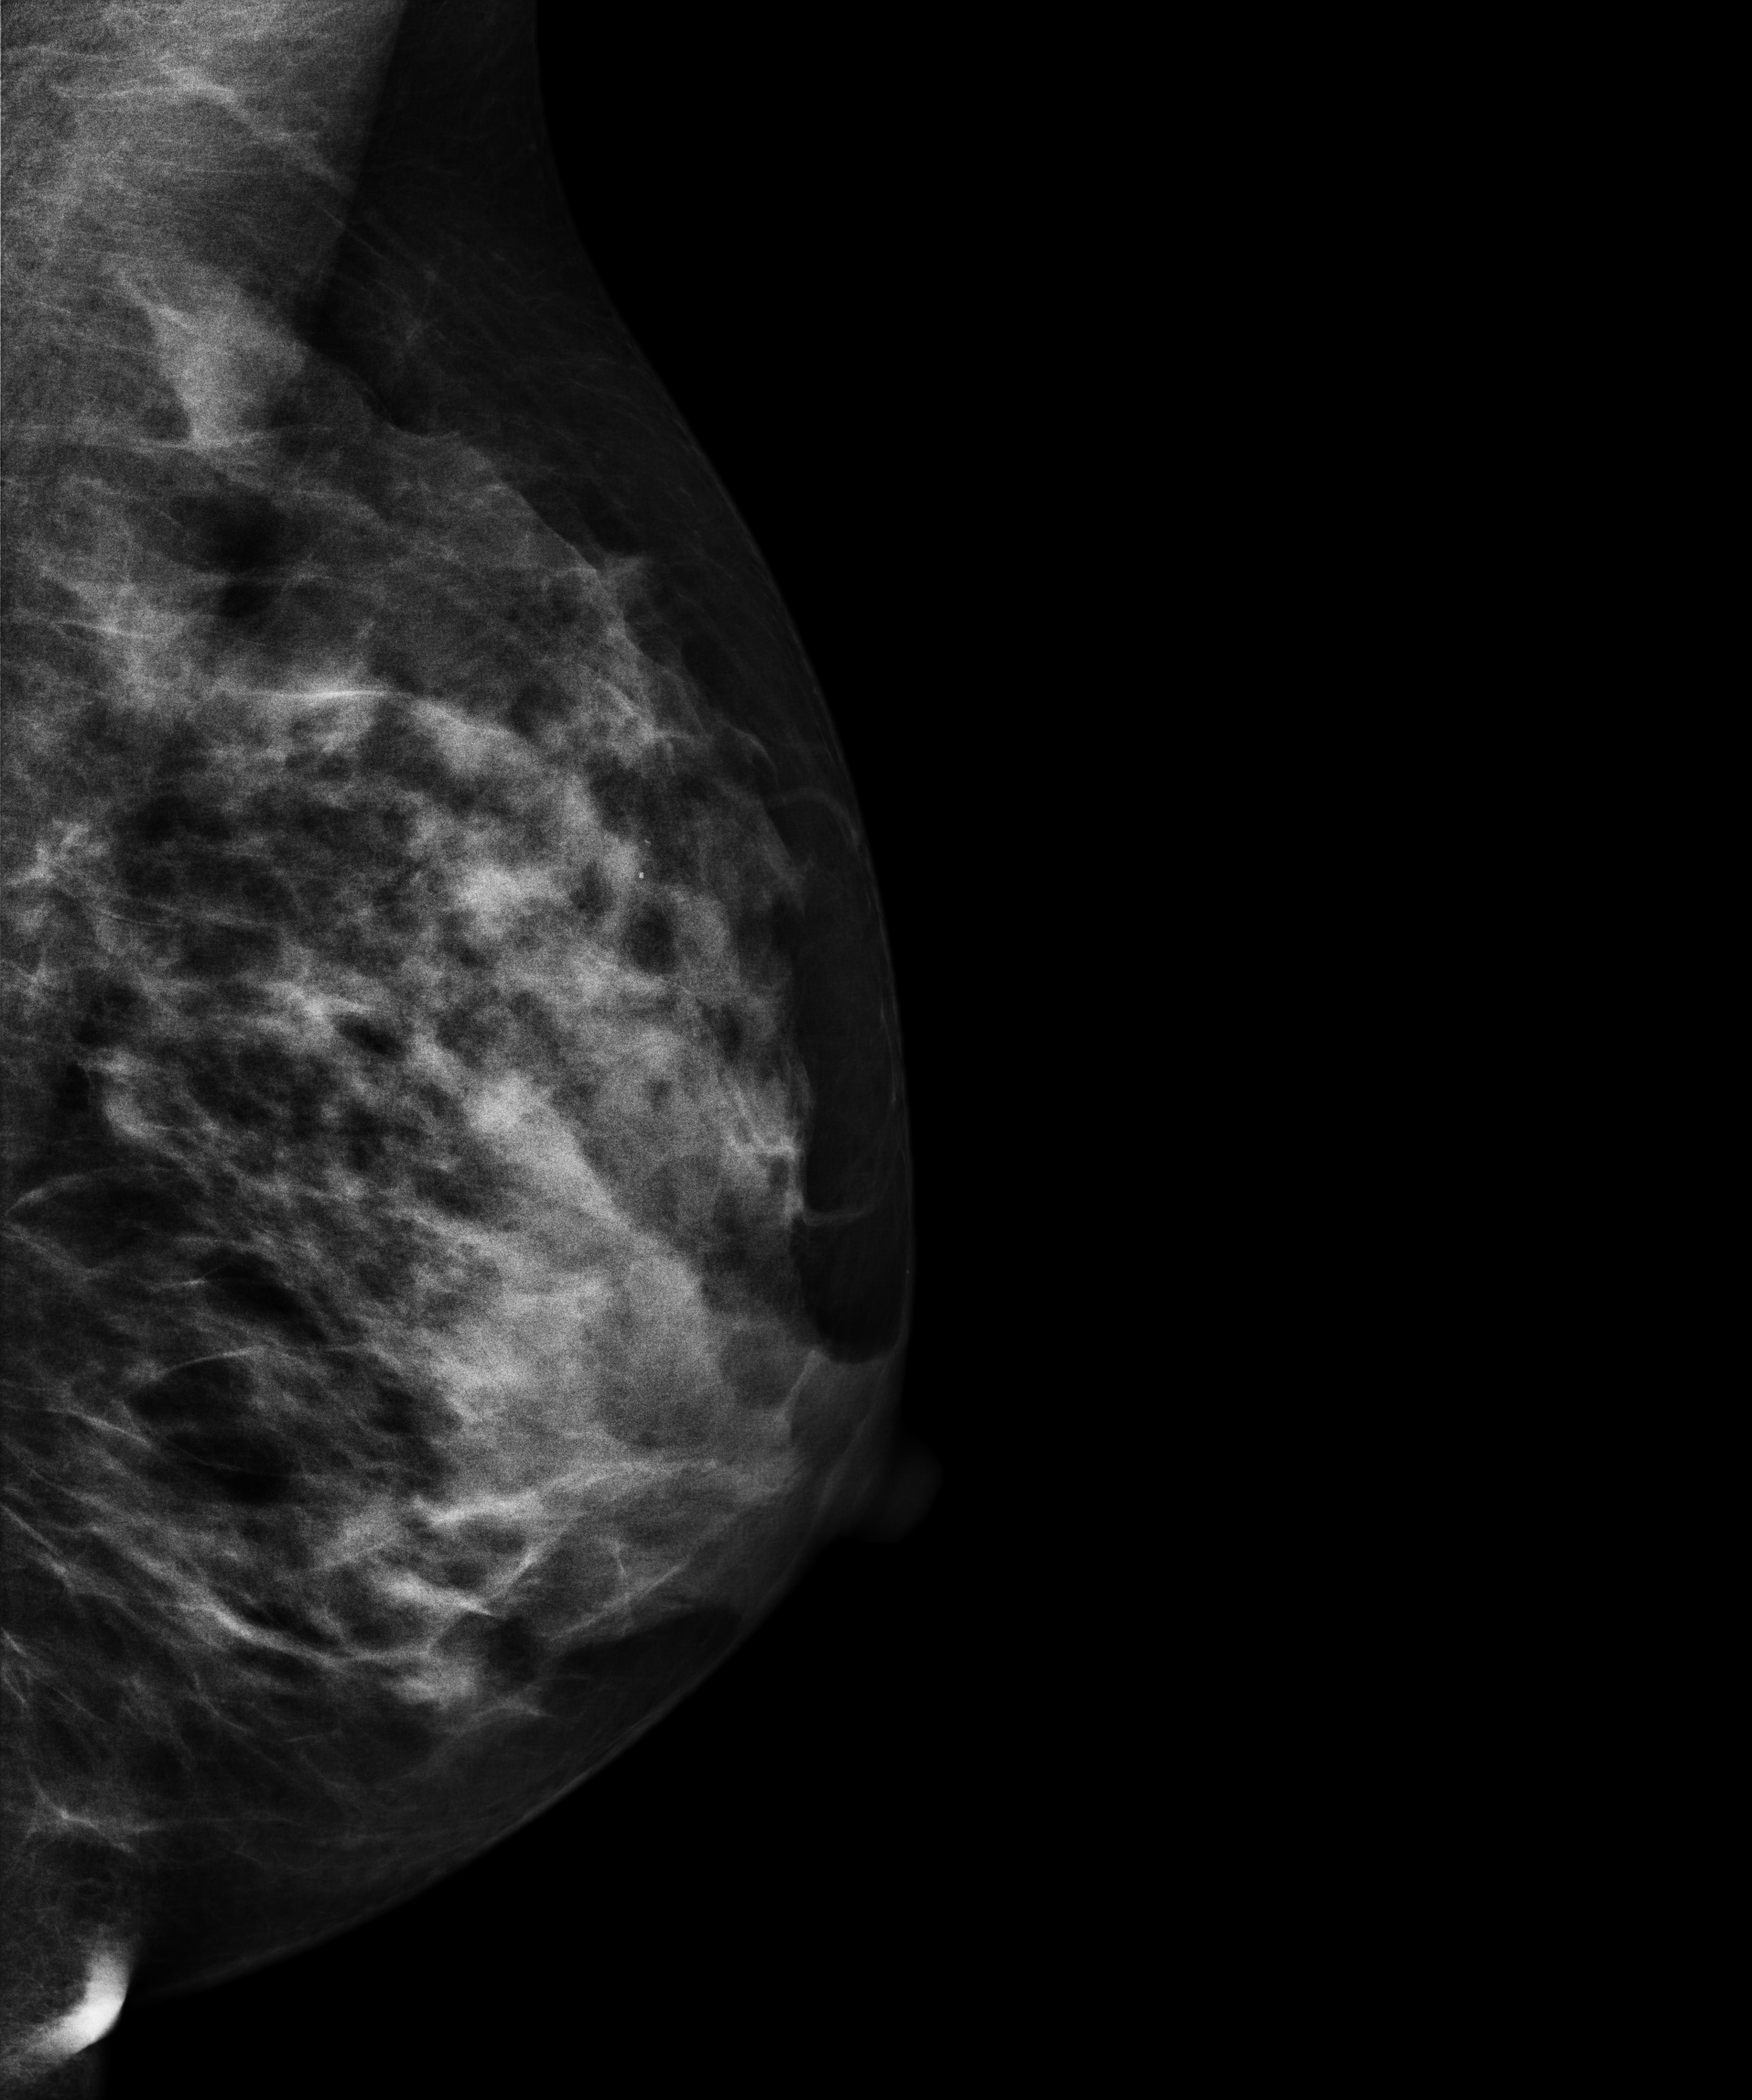
Mammogram — left medio-lateral oblique. Patient age 36.
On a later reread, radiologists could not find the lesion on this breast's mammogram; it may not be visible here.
This breast has a mass and calcifications, pathology-confirmed benign.